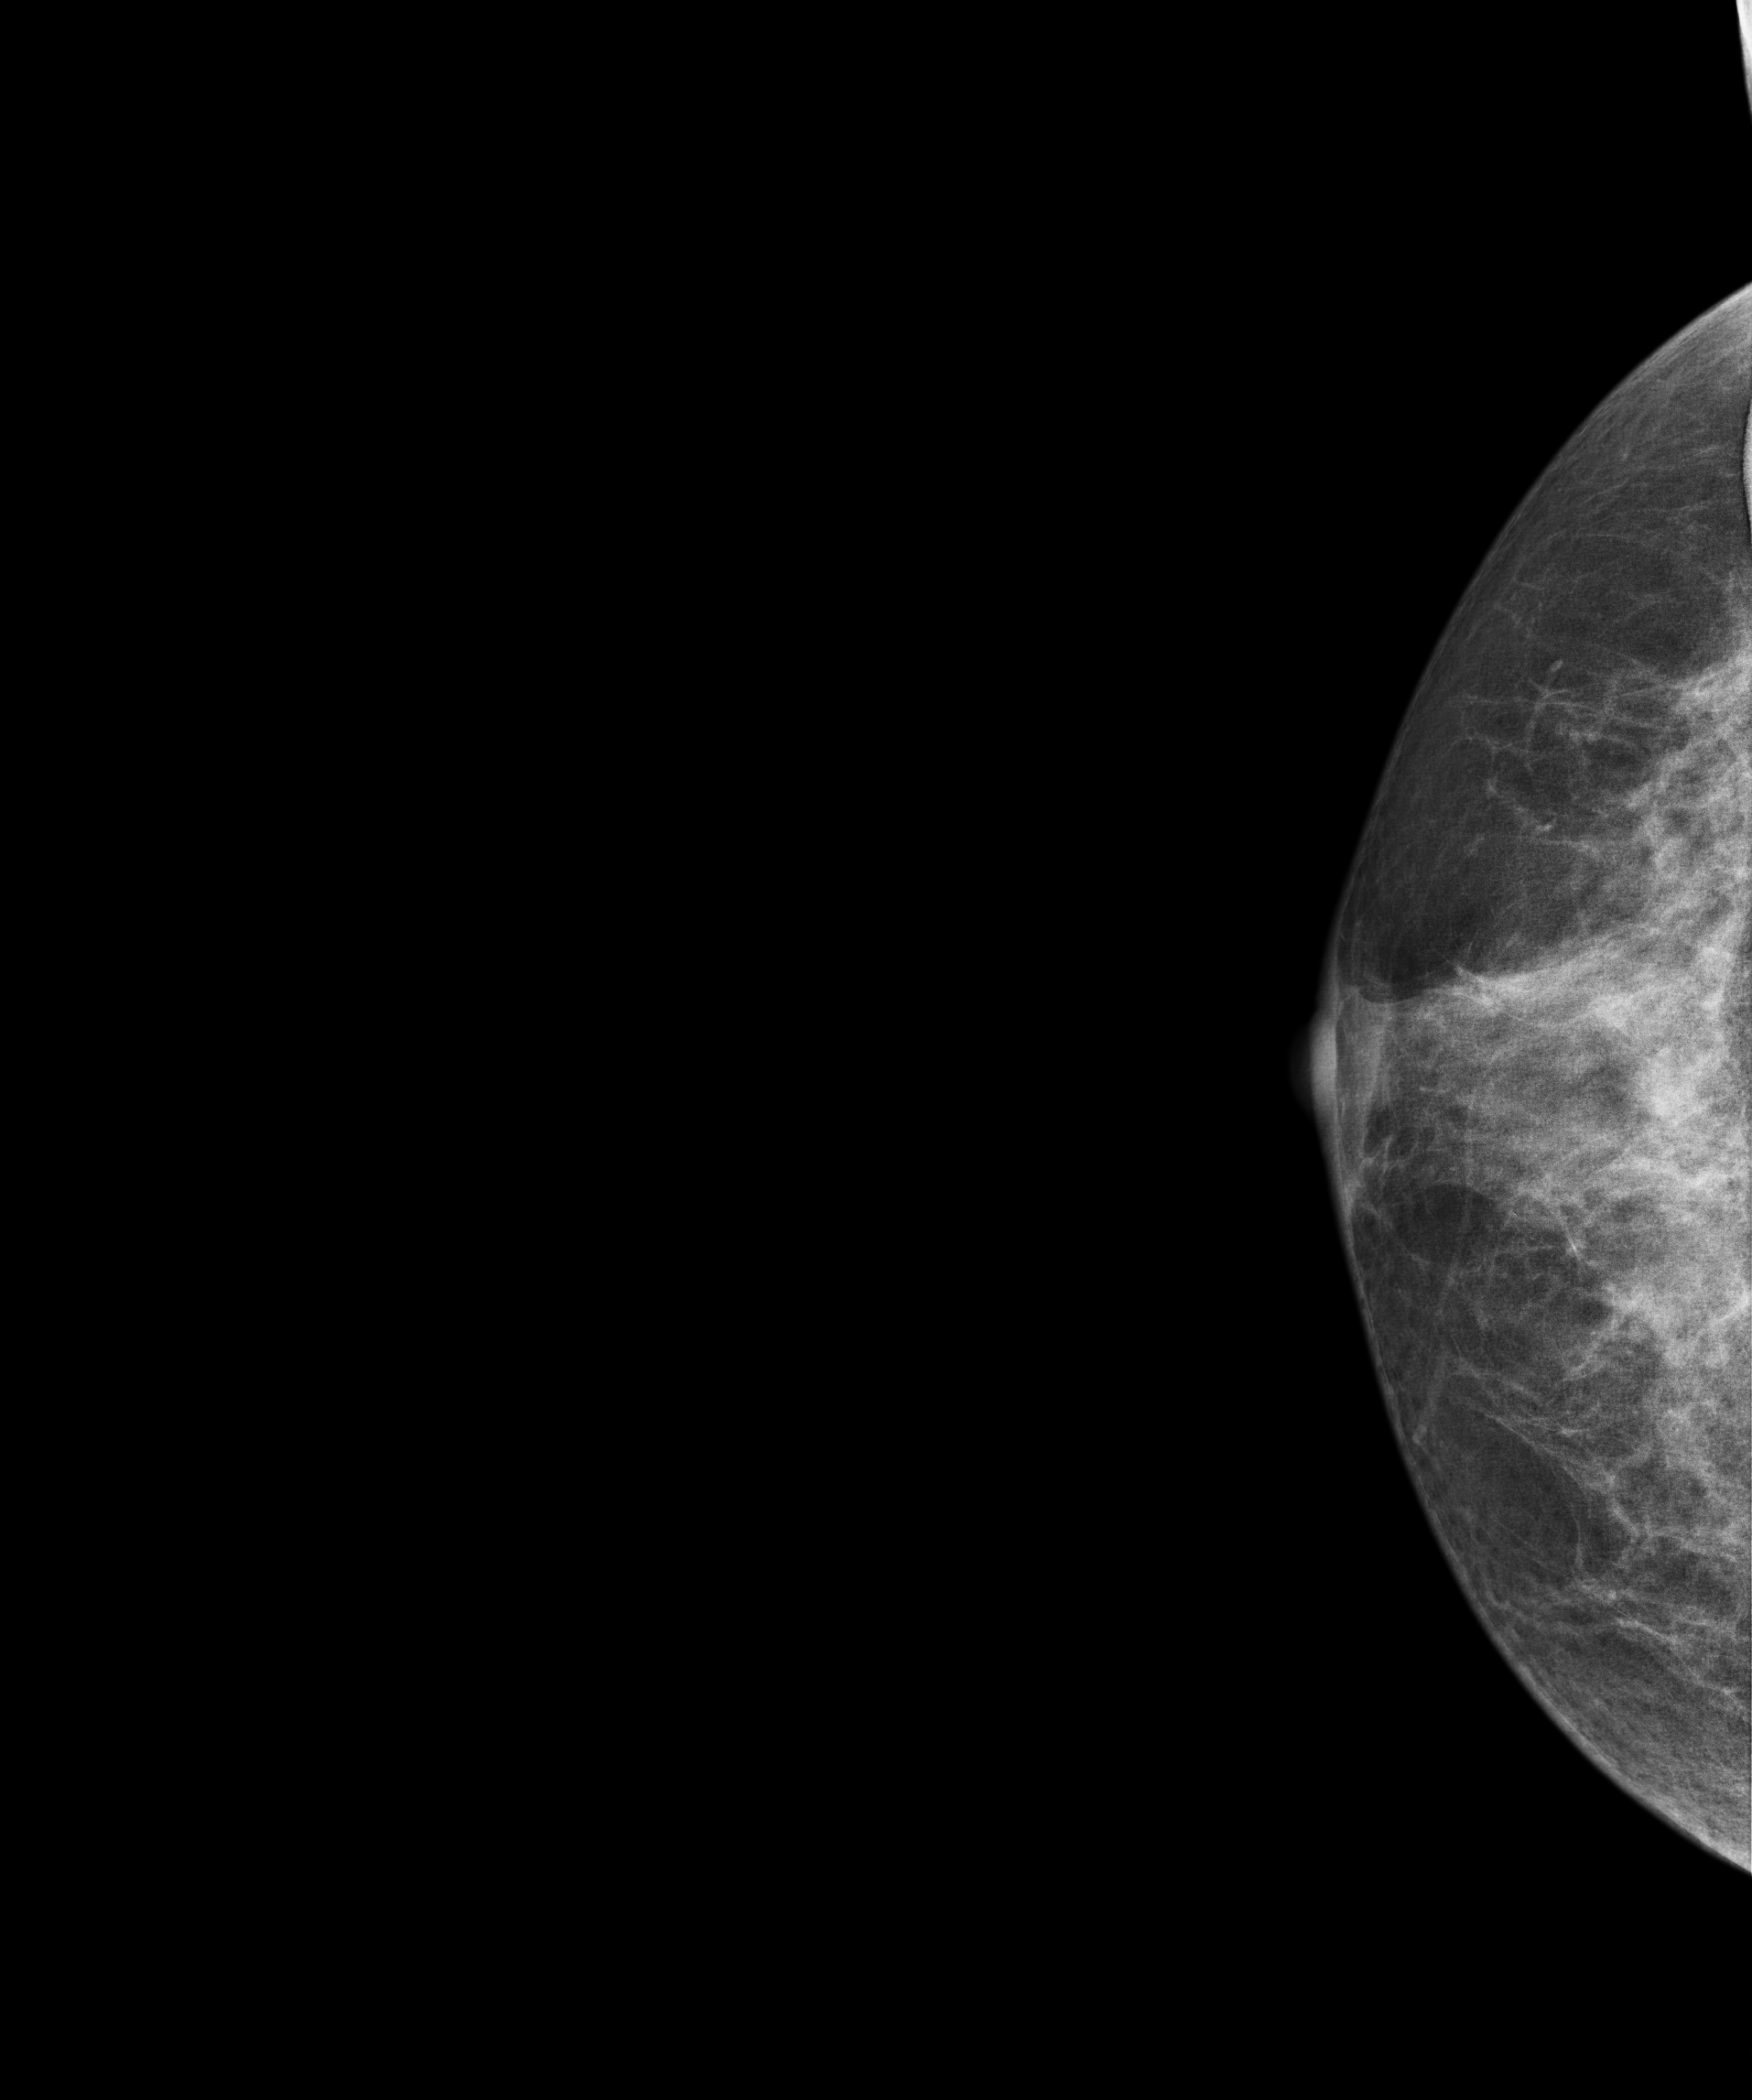
Mammogram — right cranio-caudal. 56-year-old patient.
Contralateral breast — no documented abnormality on this side.